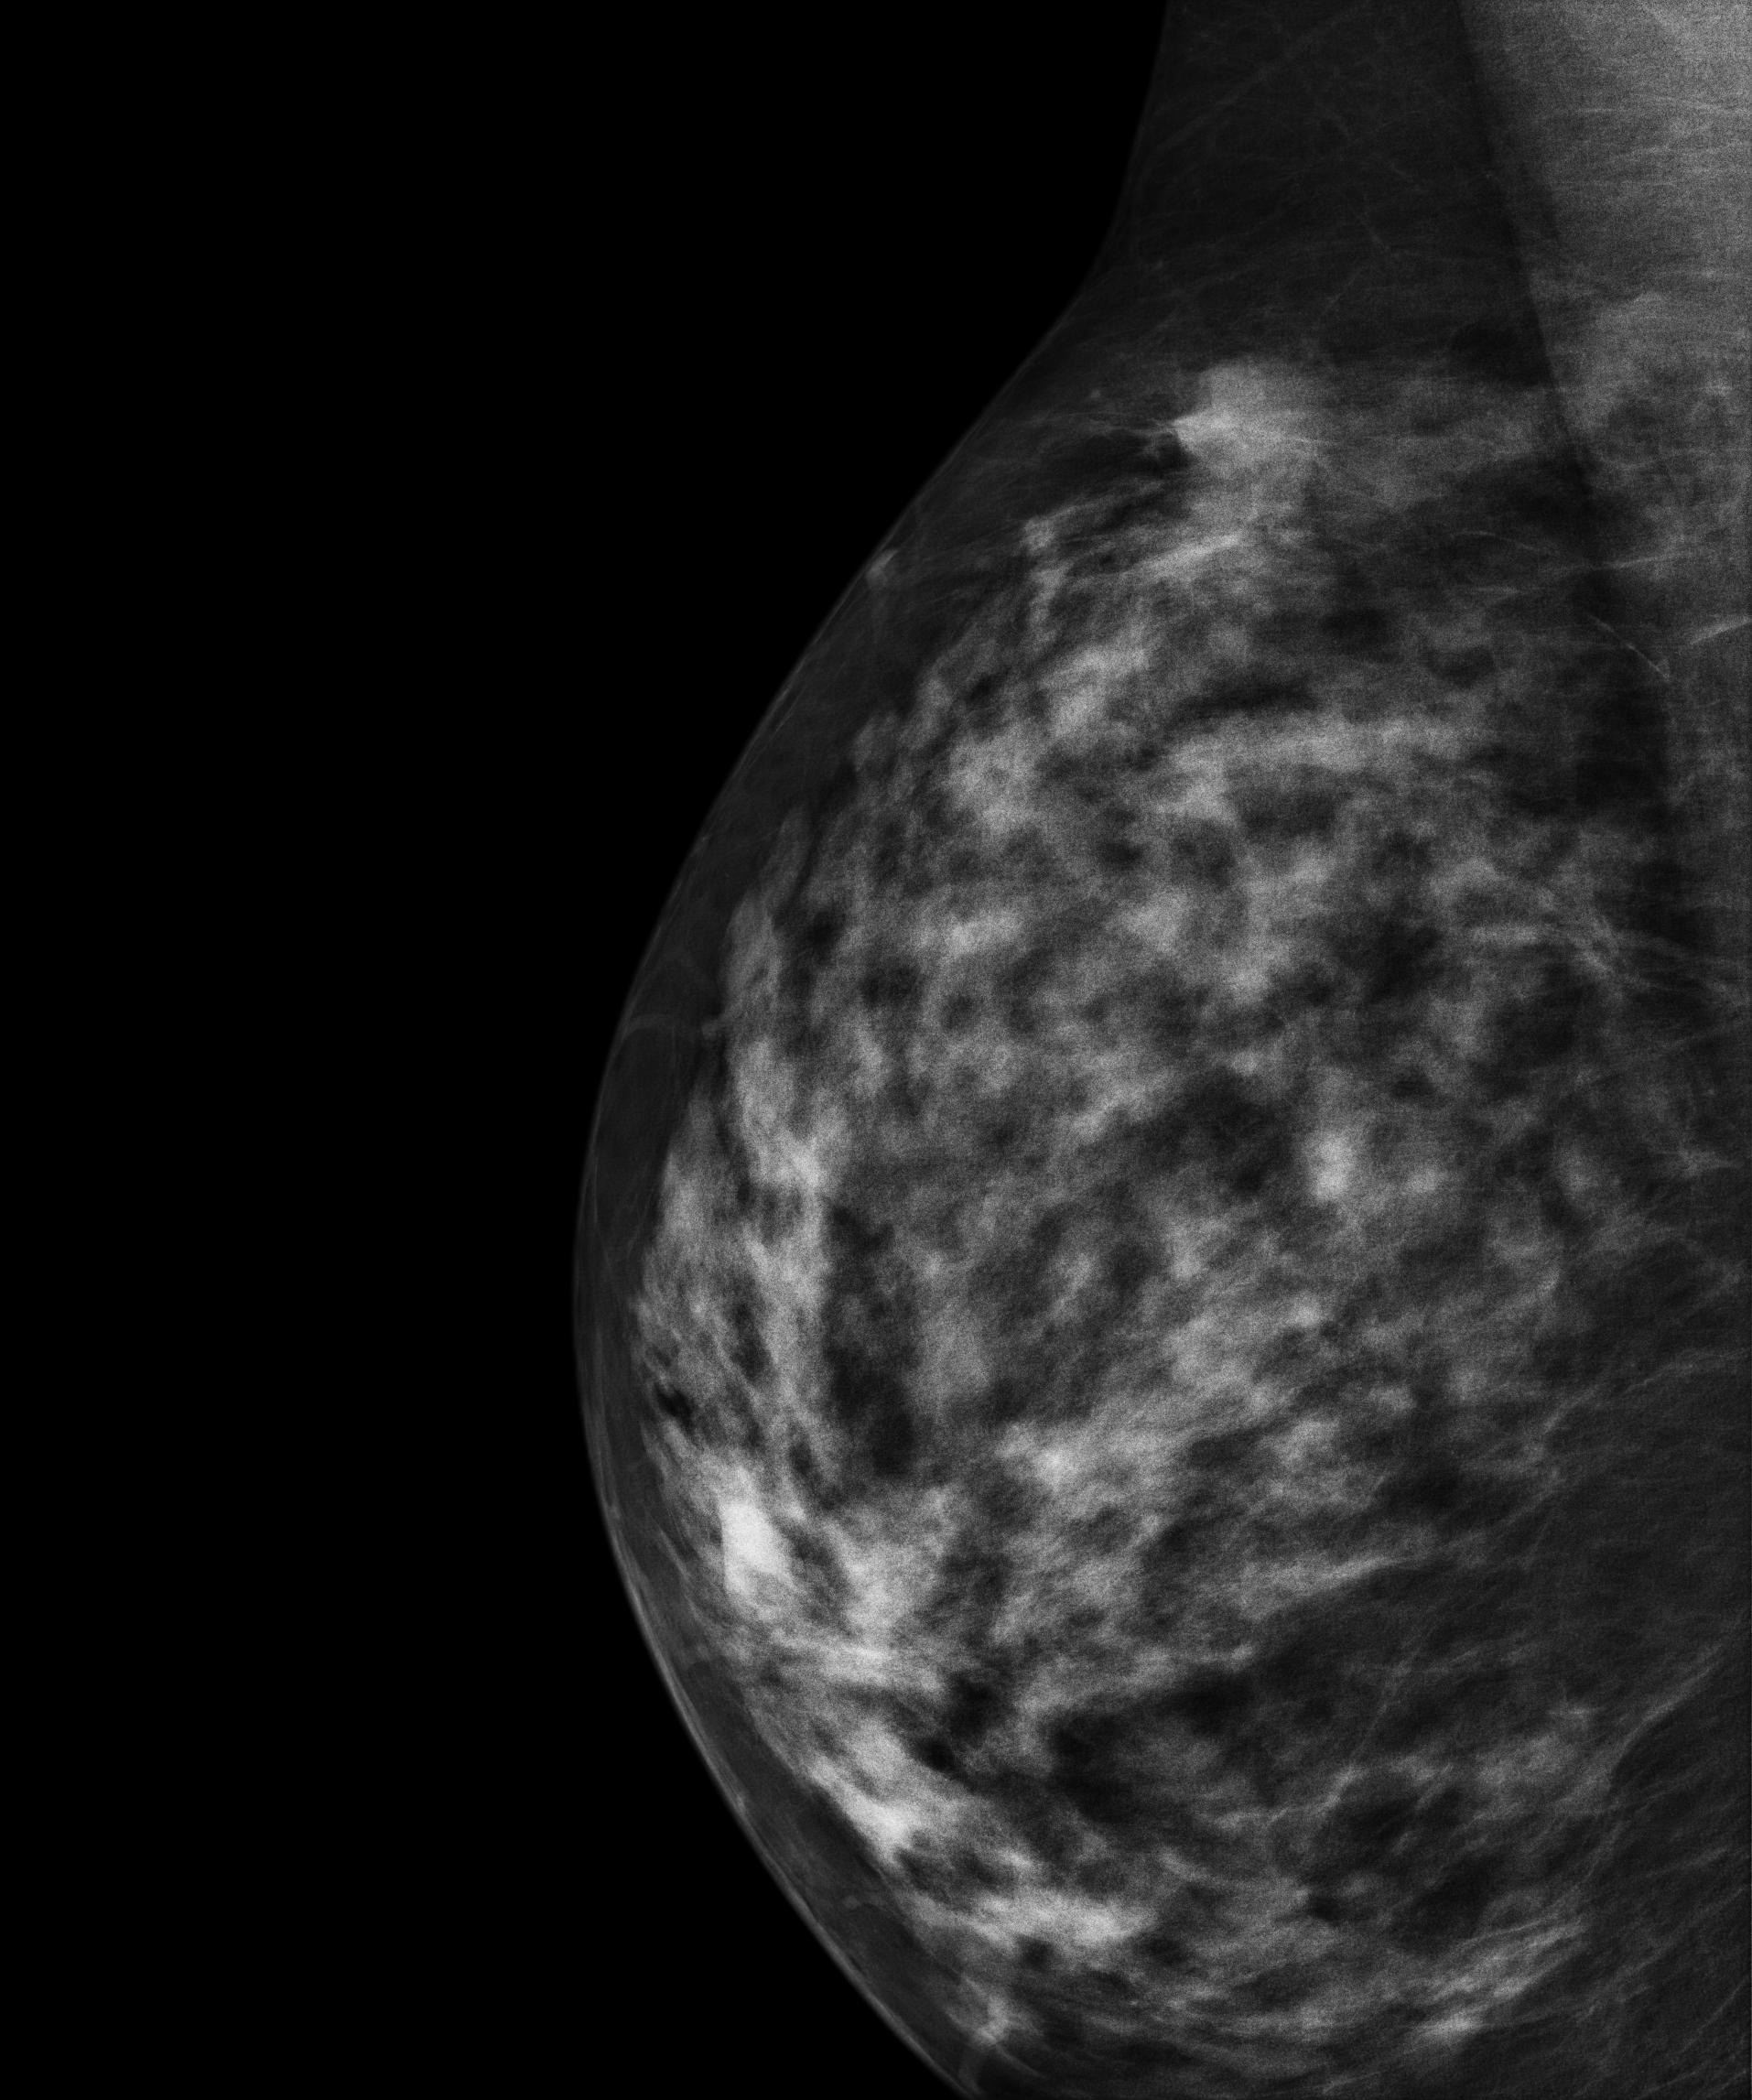
Mammogram, right breast, MLO view. Patient age 49.
This breast has a mass, histologically confirmed malignant. Molecular subtype: luminal B.